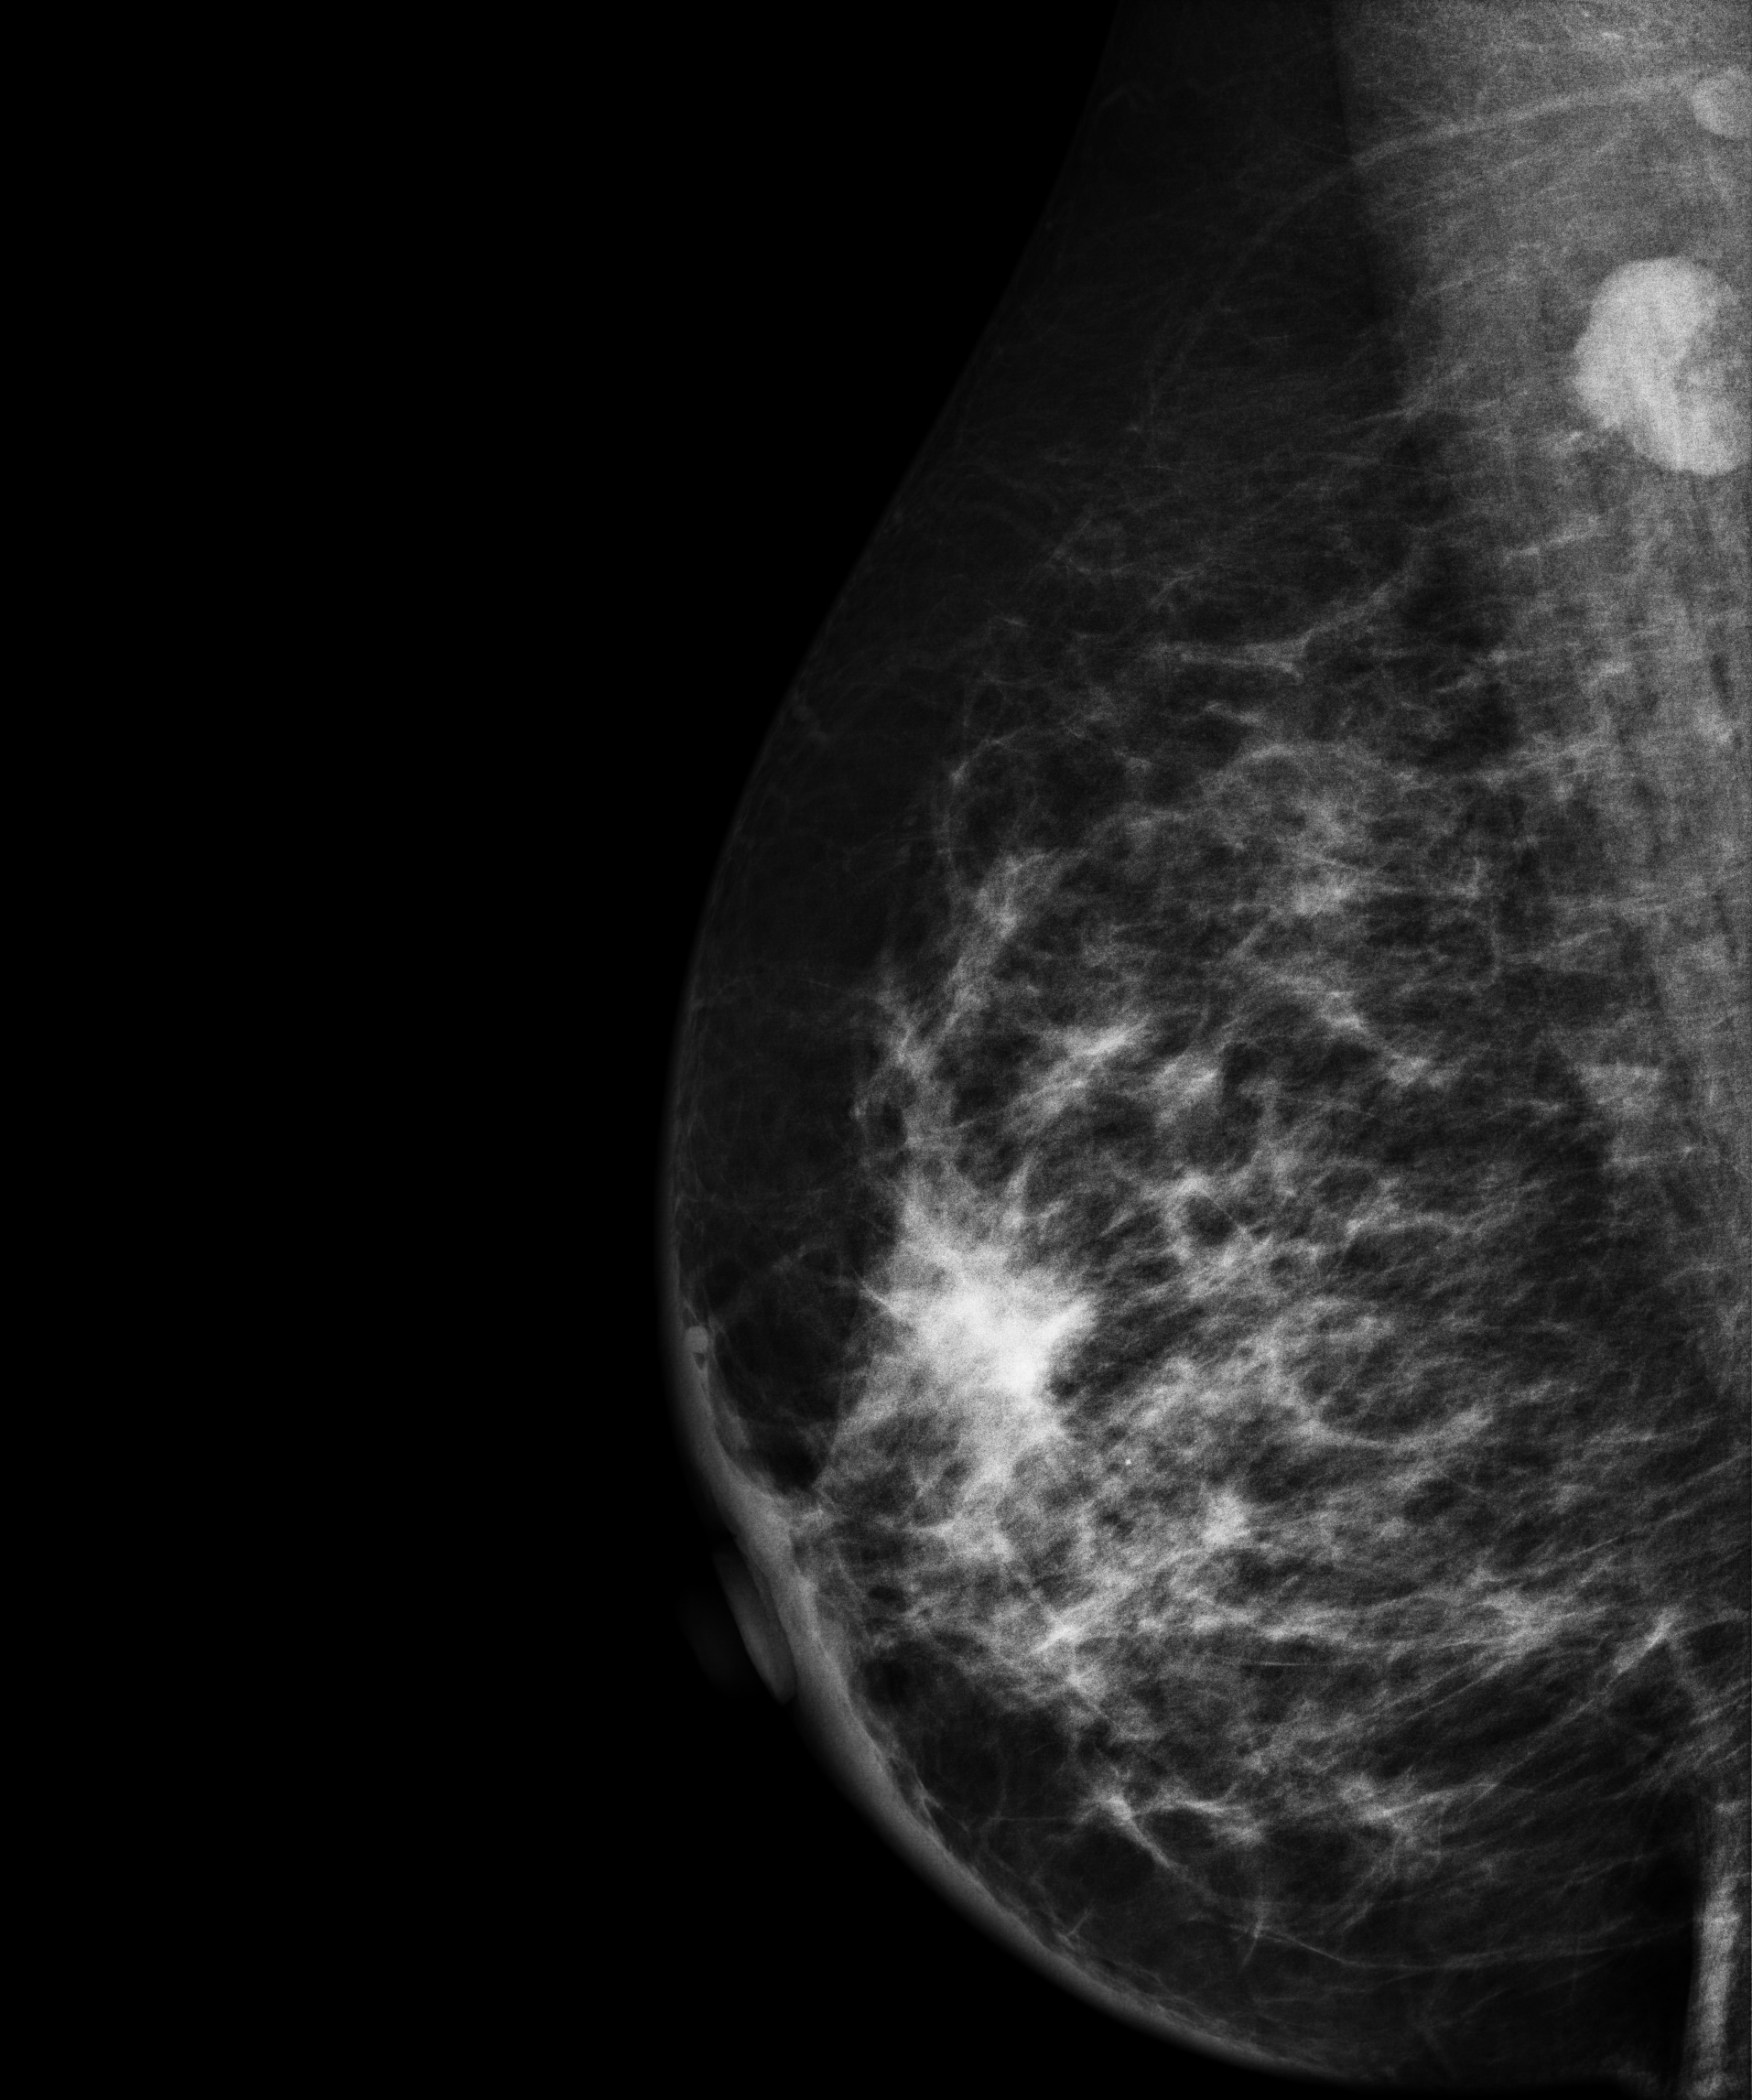
Mammogram, right breast, MLO view. 52-year-old patient.
This breast has a mass, pathology-confirmed malignant. Molecular subtype: HER2-enriched.